Medio-lateral oblique mammogram of the left breast. 49 y/o patient.
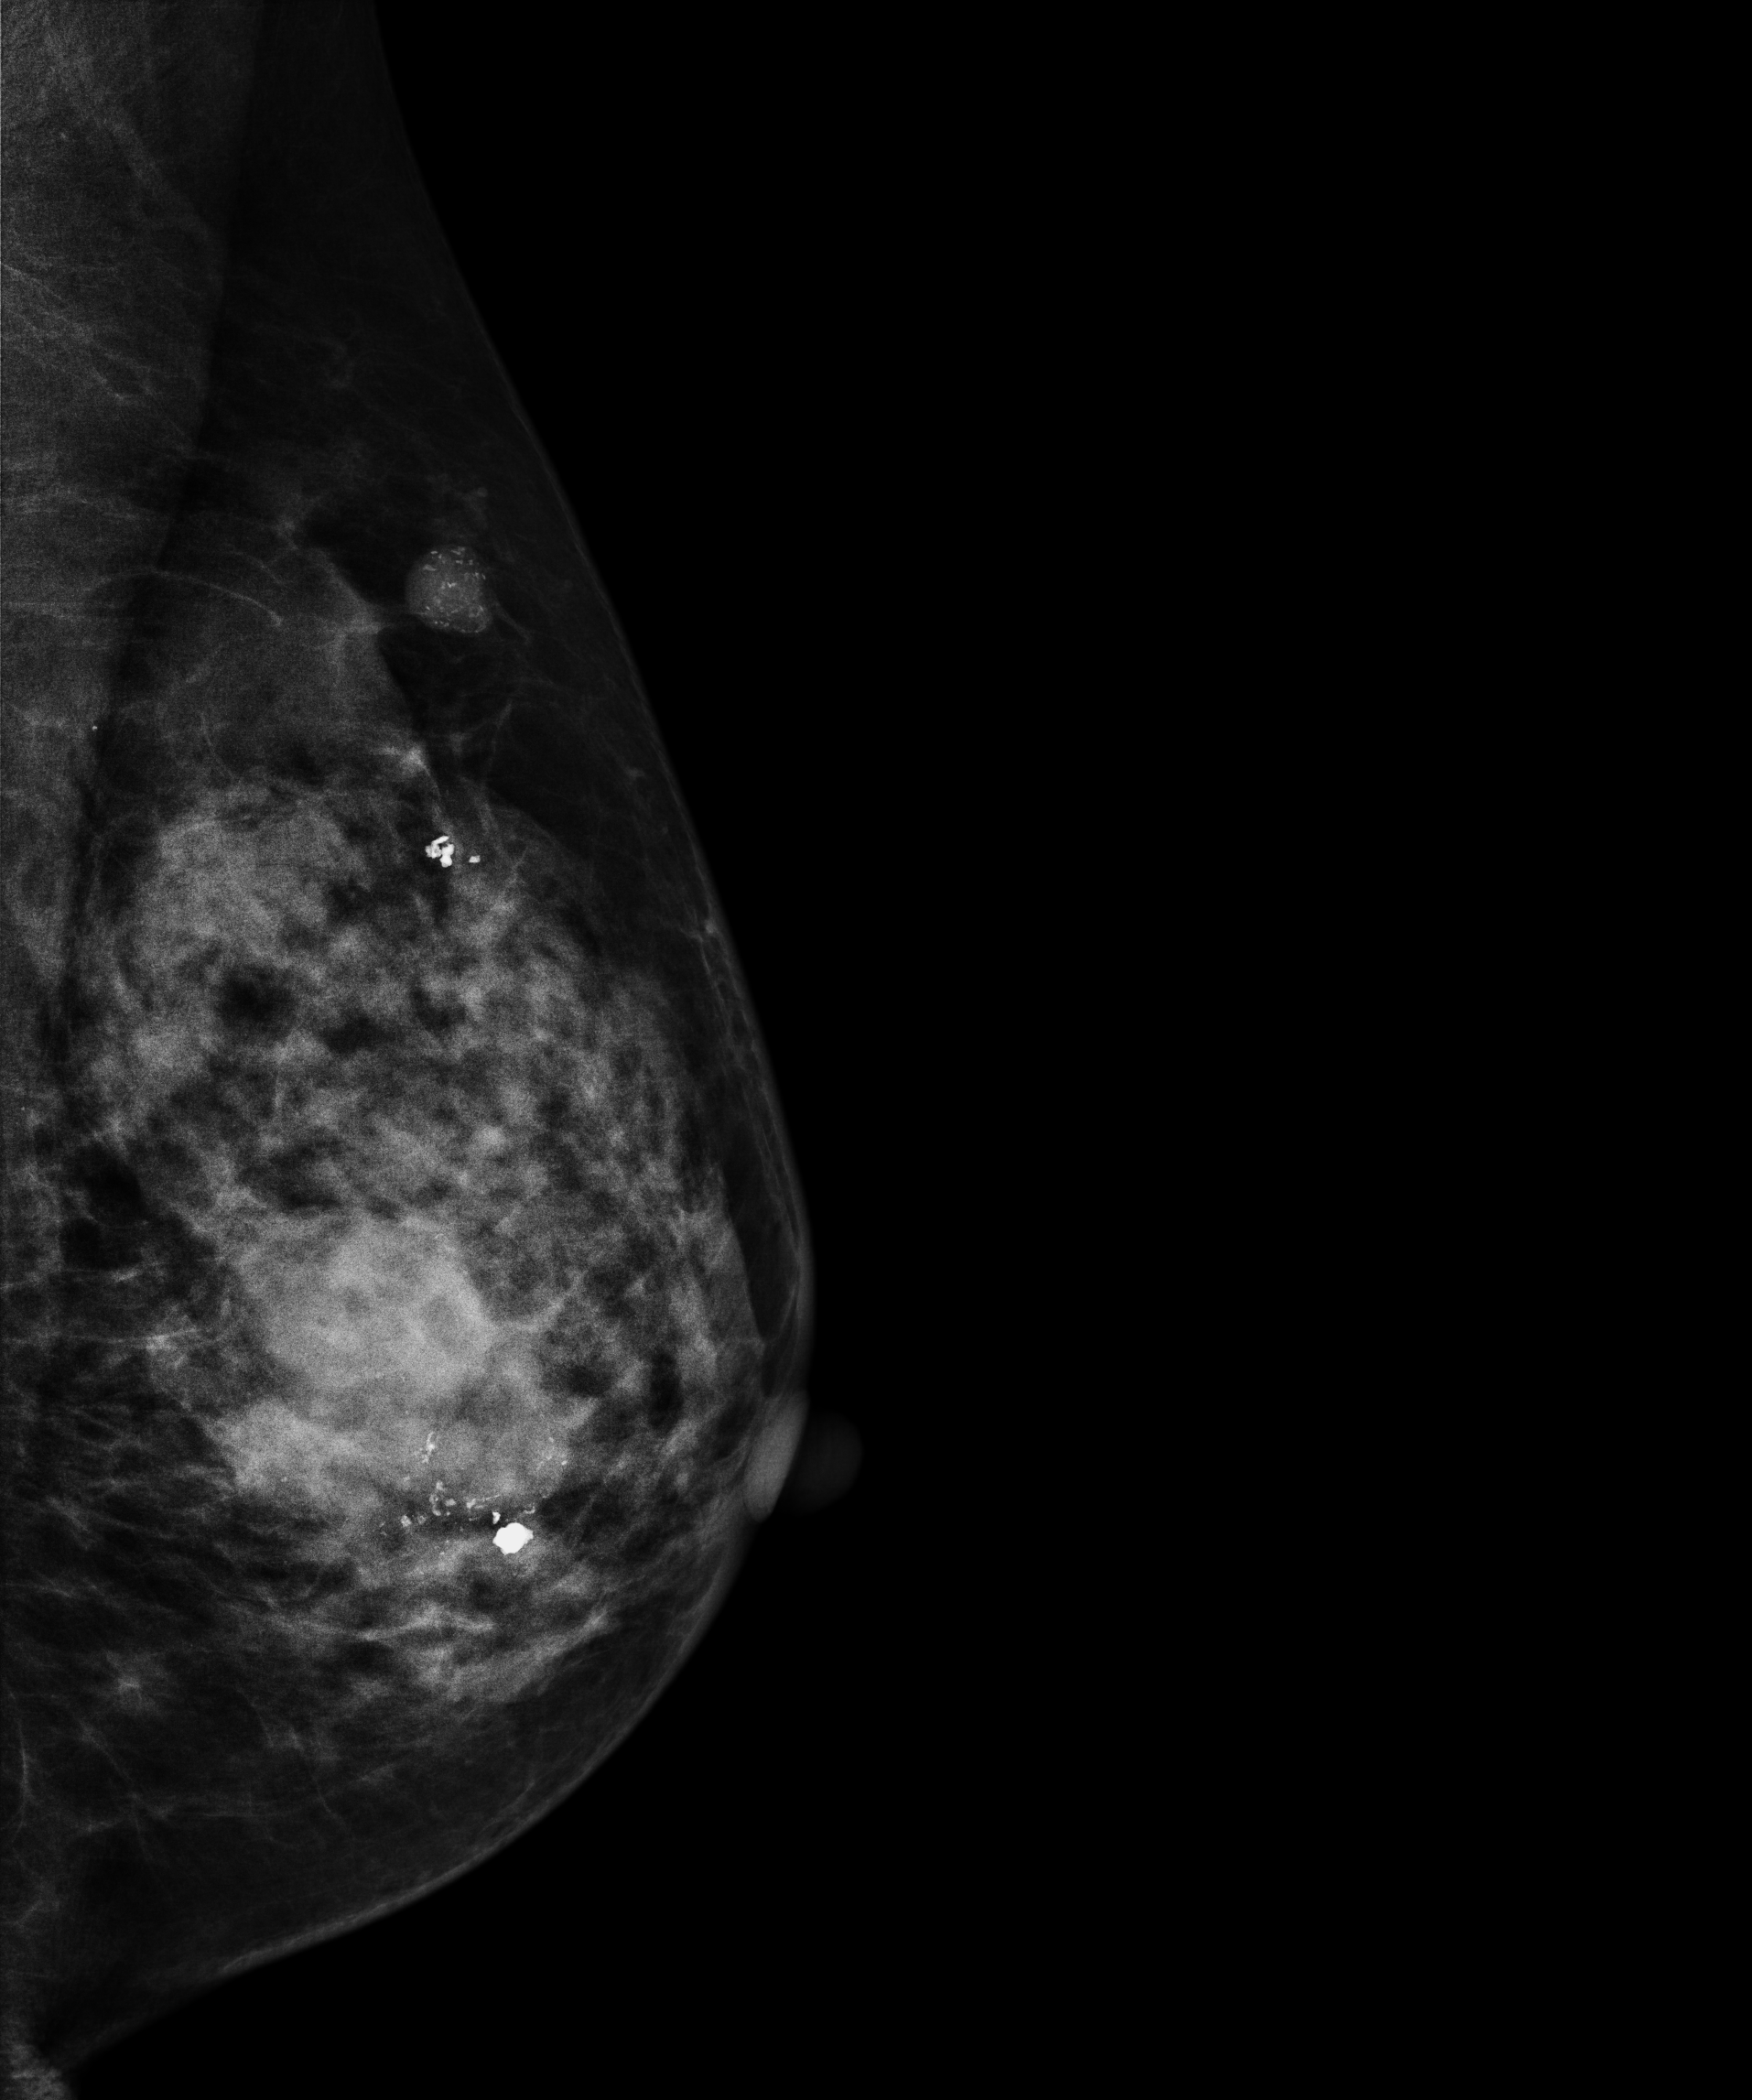
This breast has a mass and calcifications, biopsy-proven malignant.